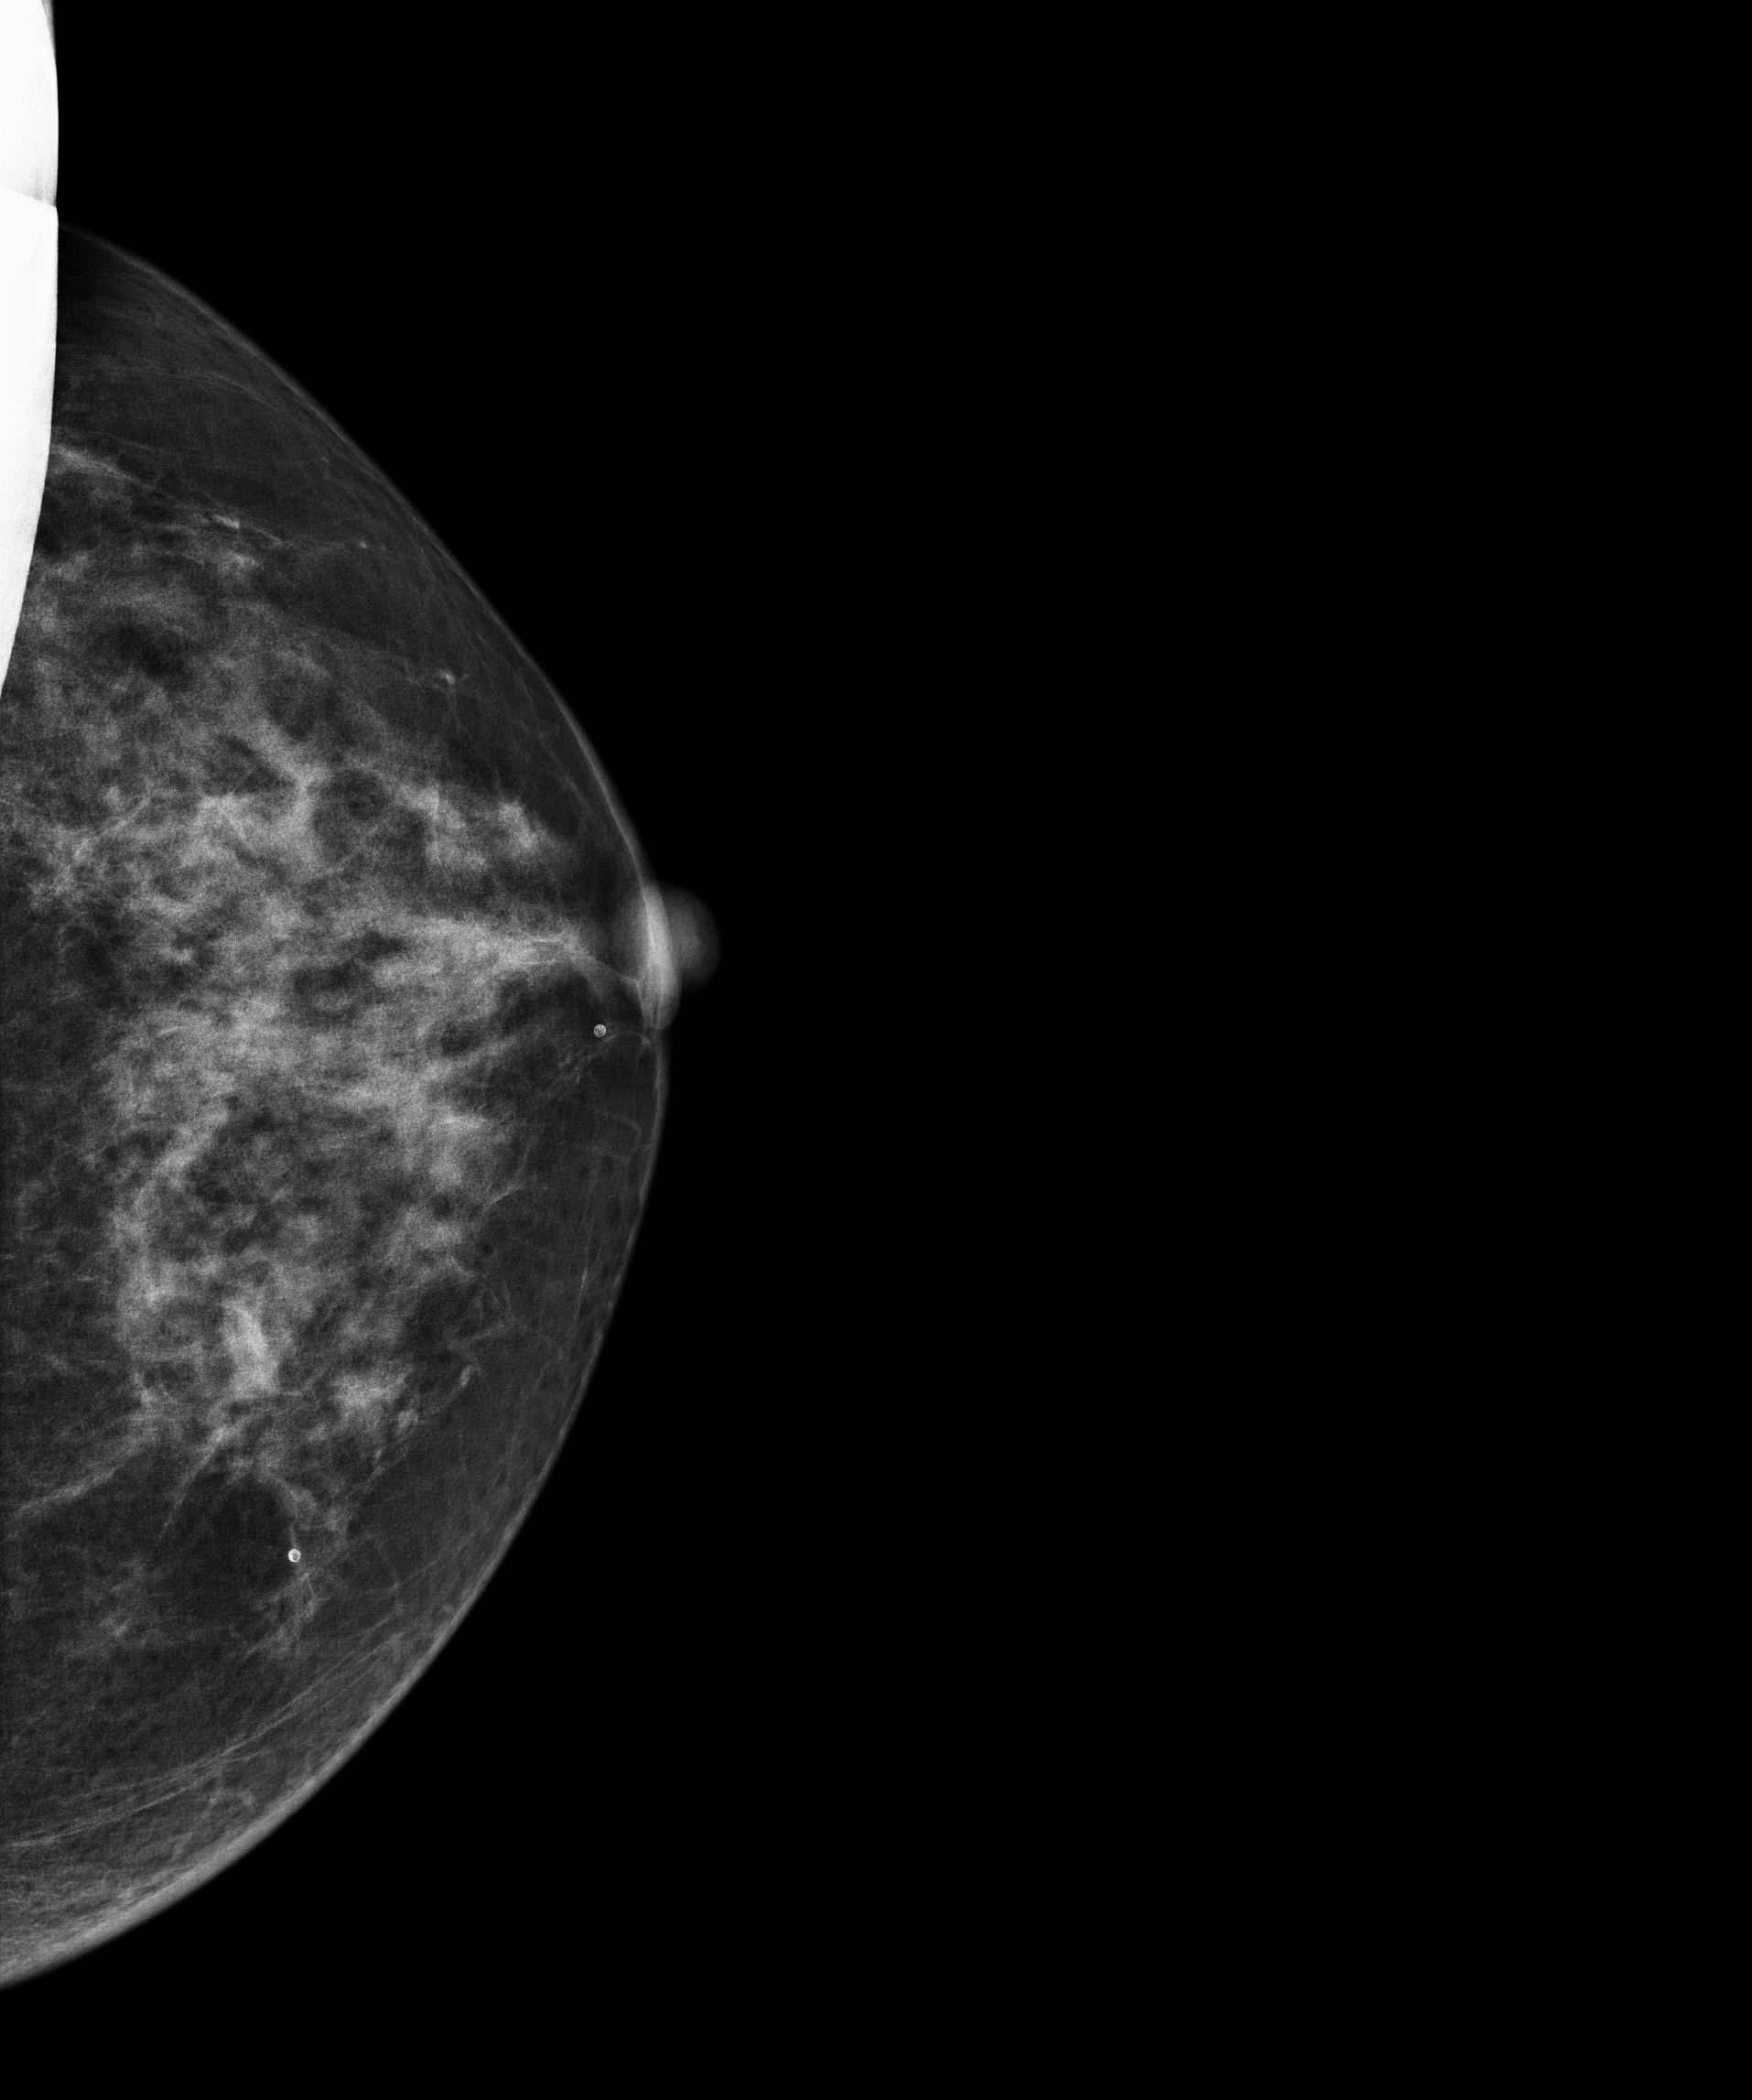
CC mammogram of the left breast. Patient age 60.
Contralateral breast — no documented abnormality on this side.